Cranio-caudal mammogram of the right breast. Patient age 64.
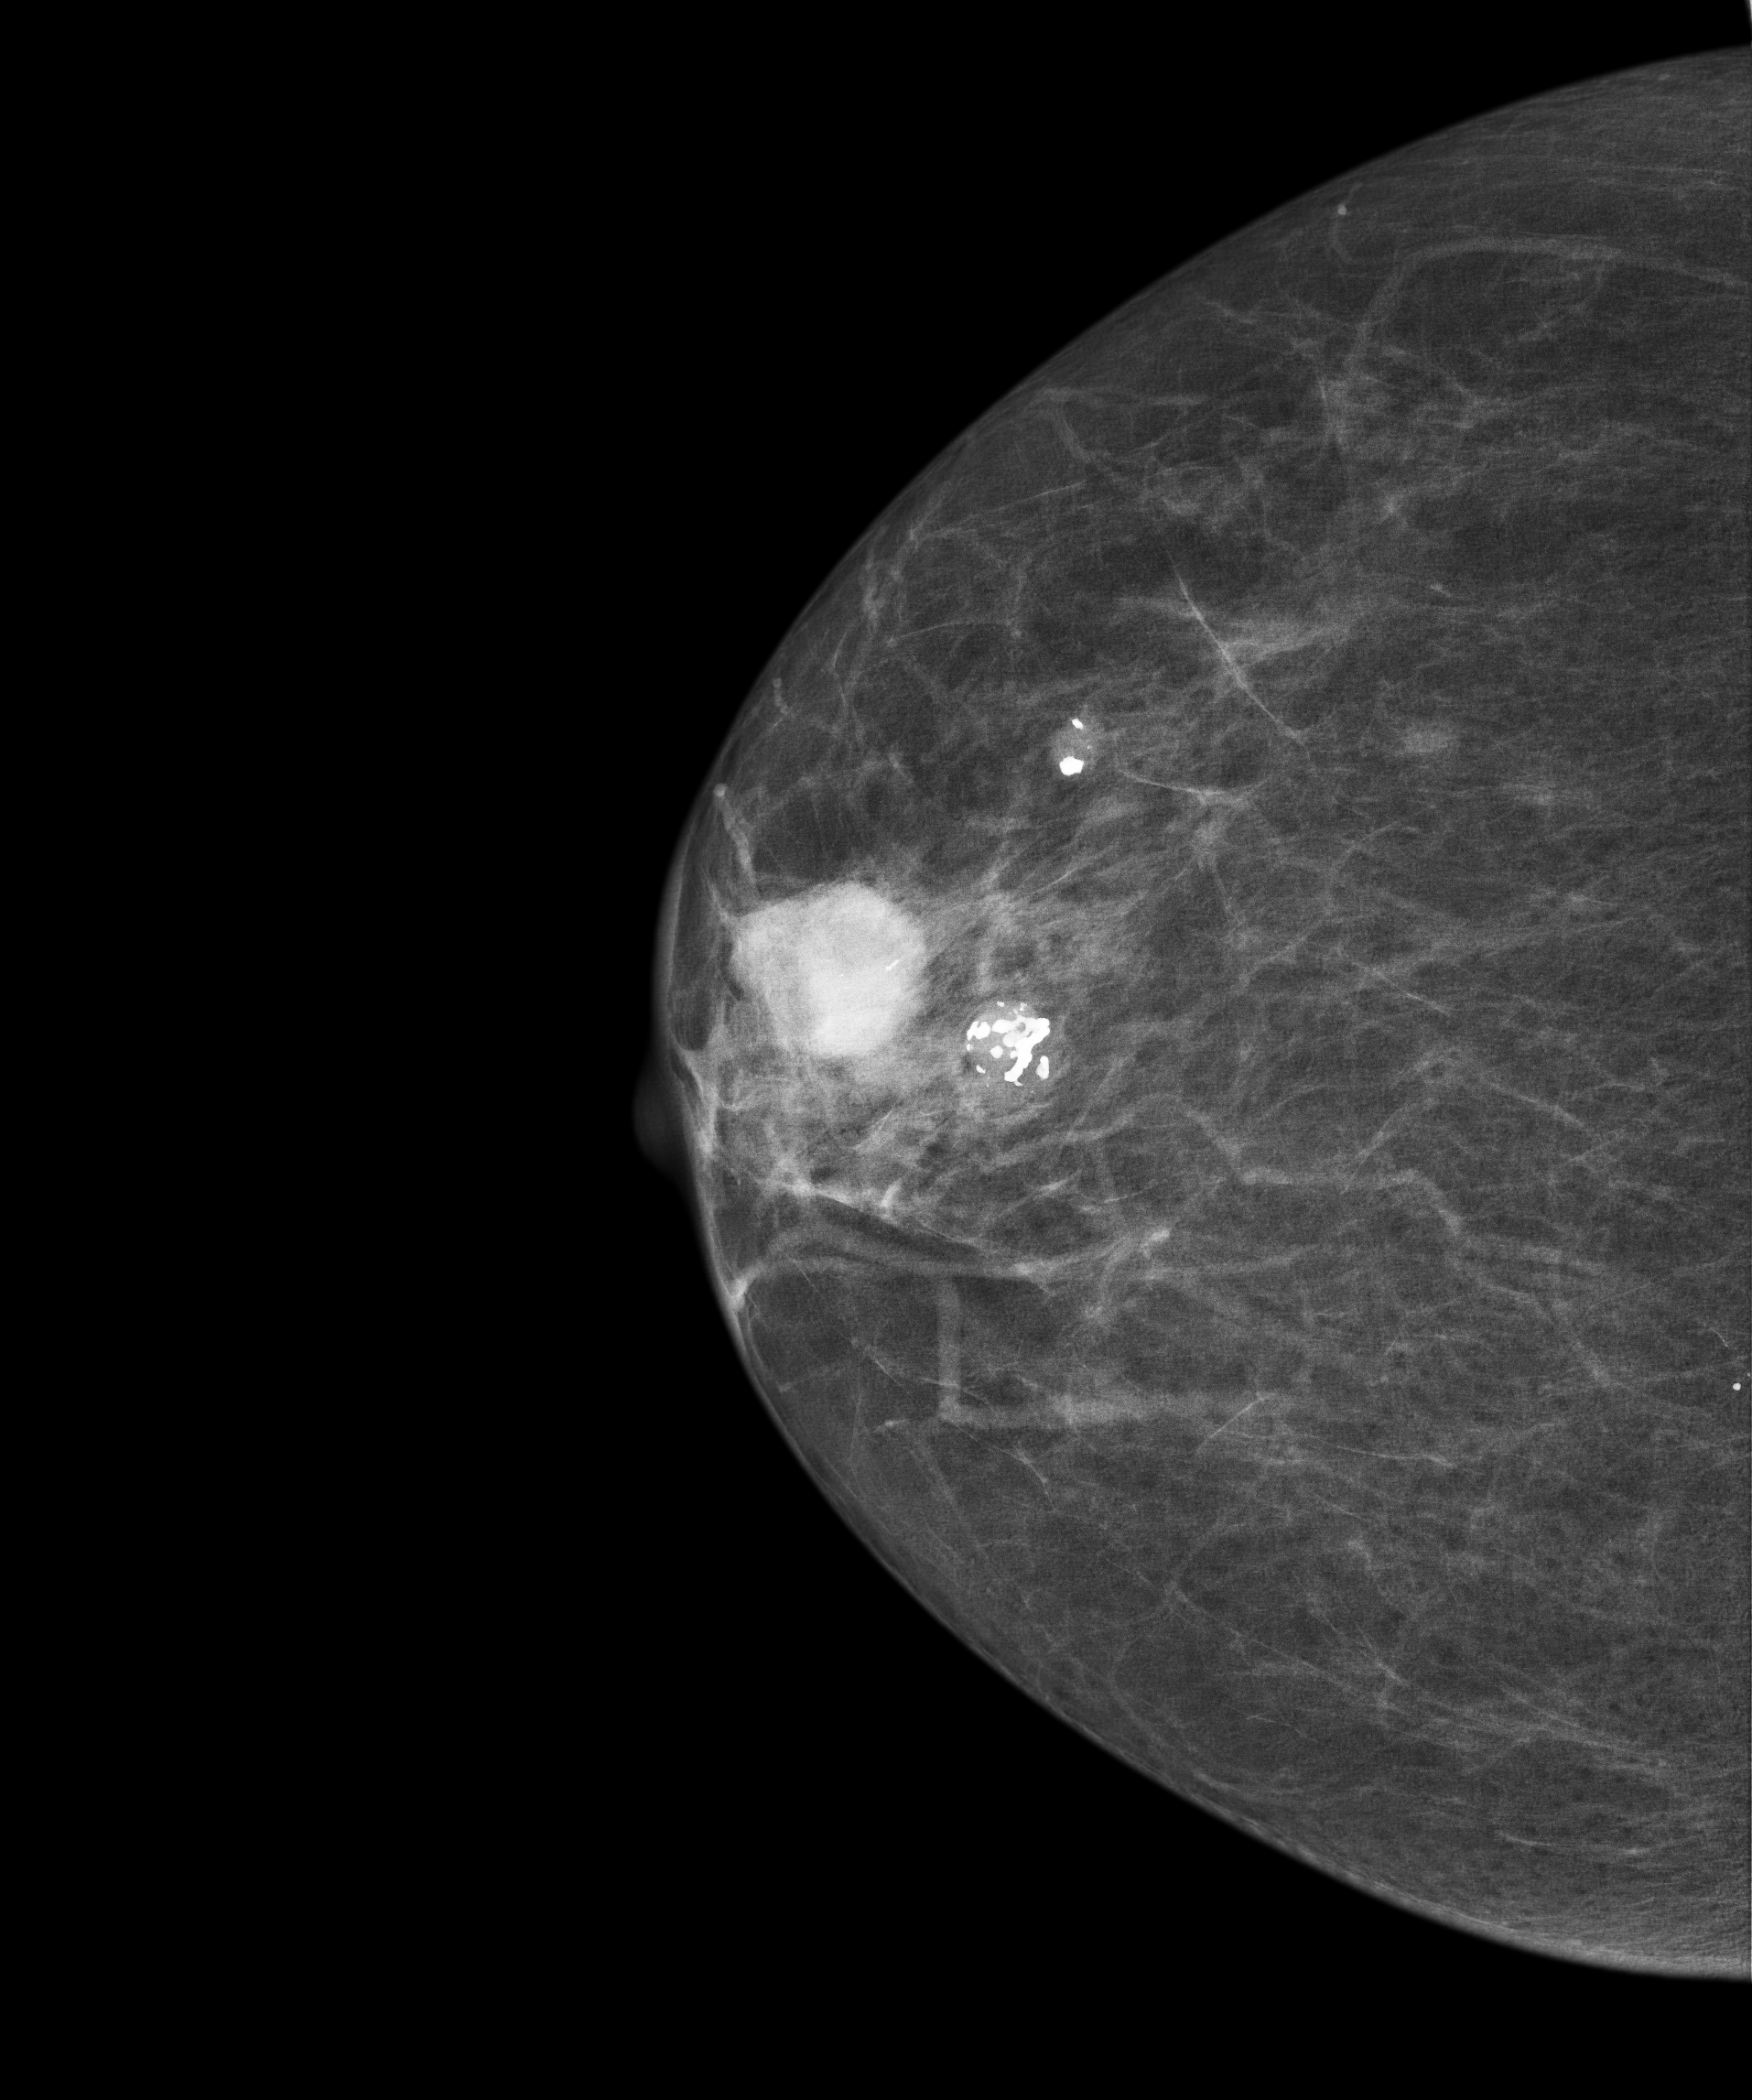
This breast has a mass, pathology-confirmed benign.